Mammogram — left CC. 44-year-old patient.
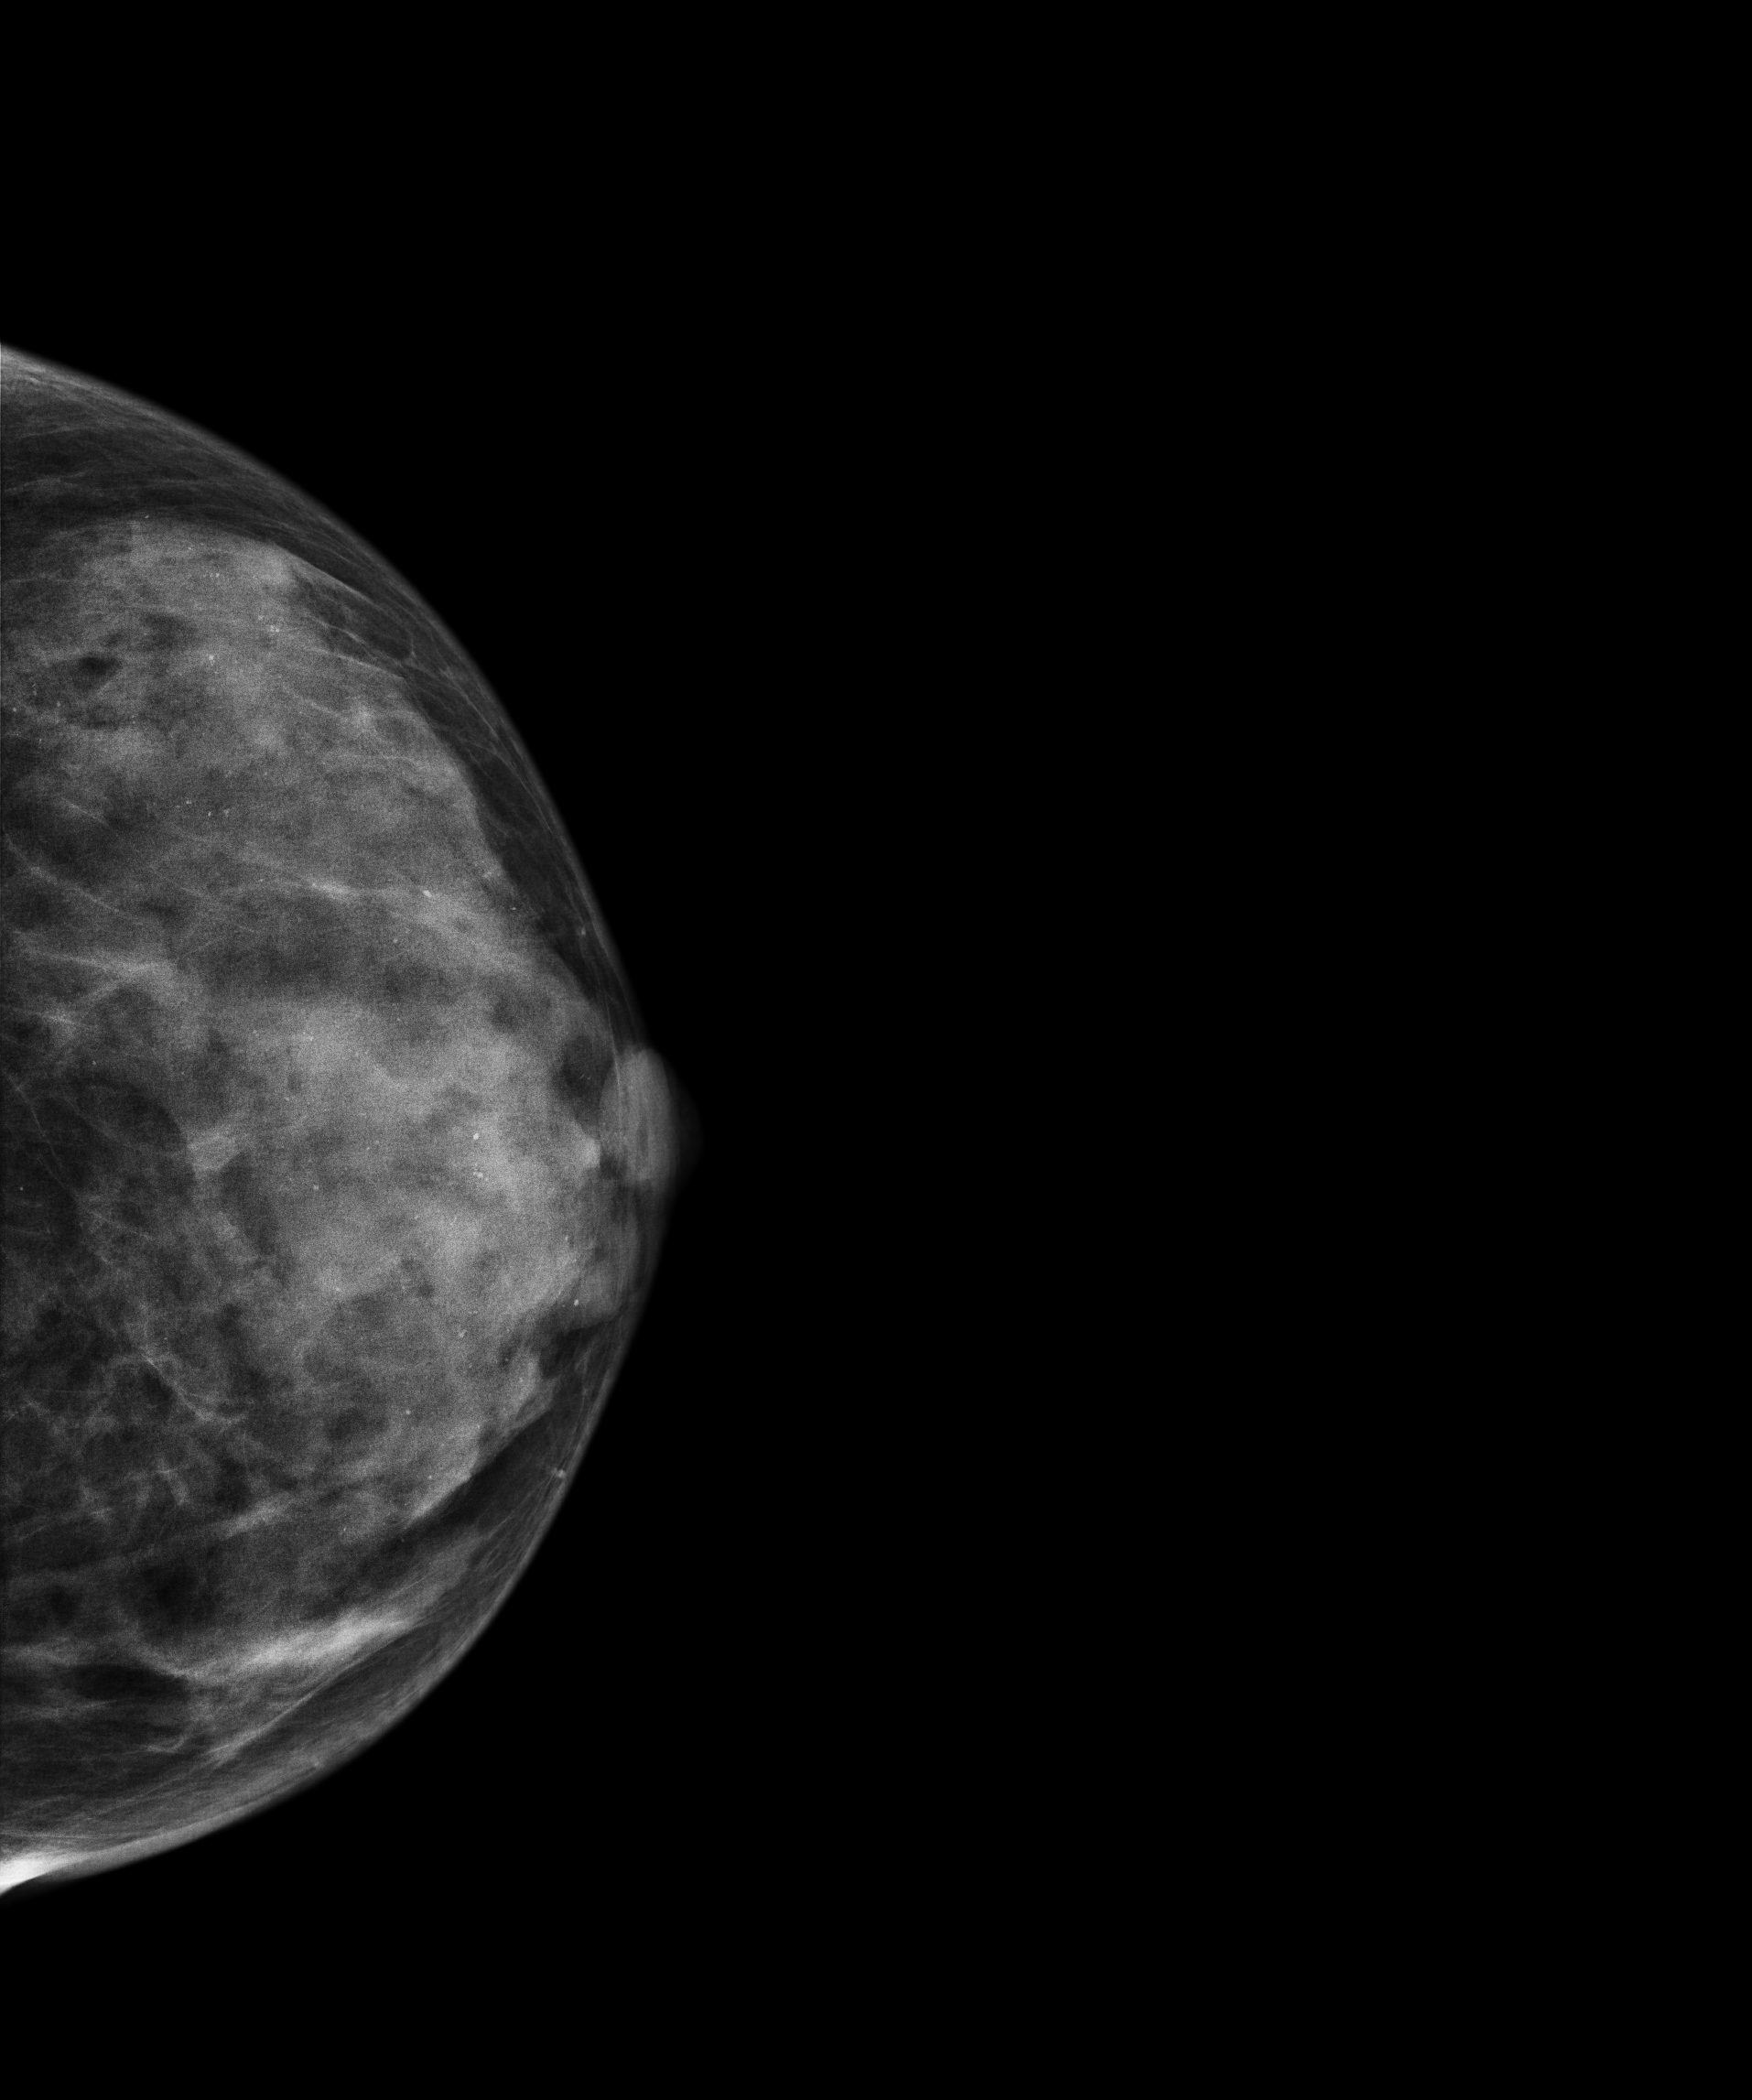
This breast has calcifications, histologically confirmed benign.